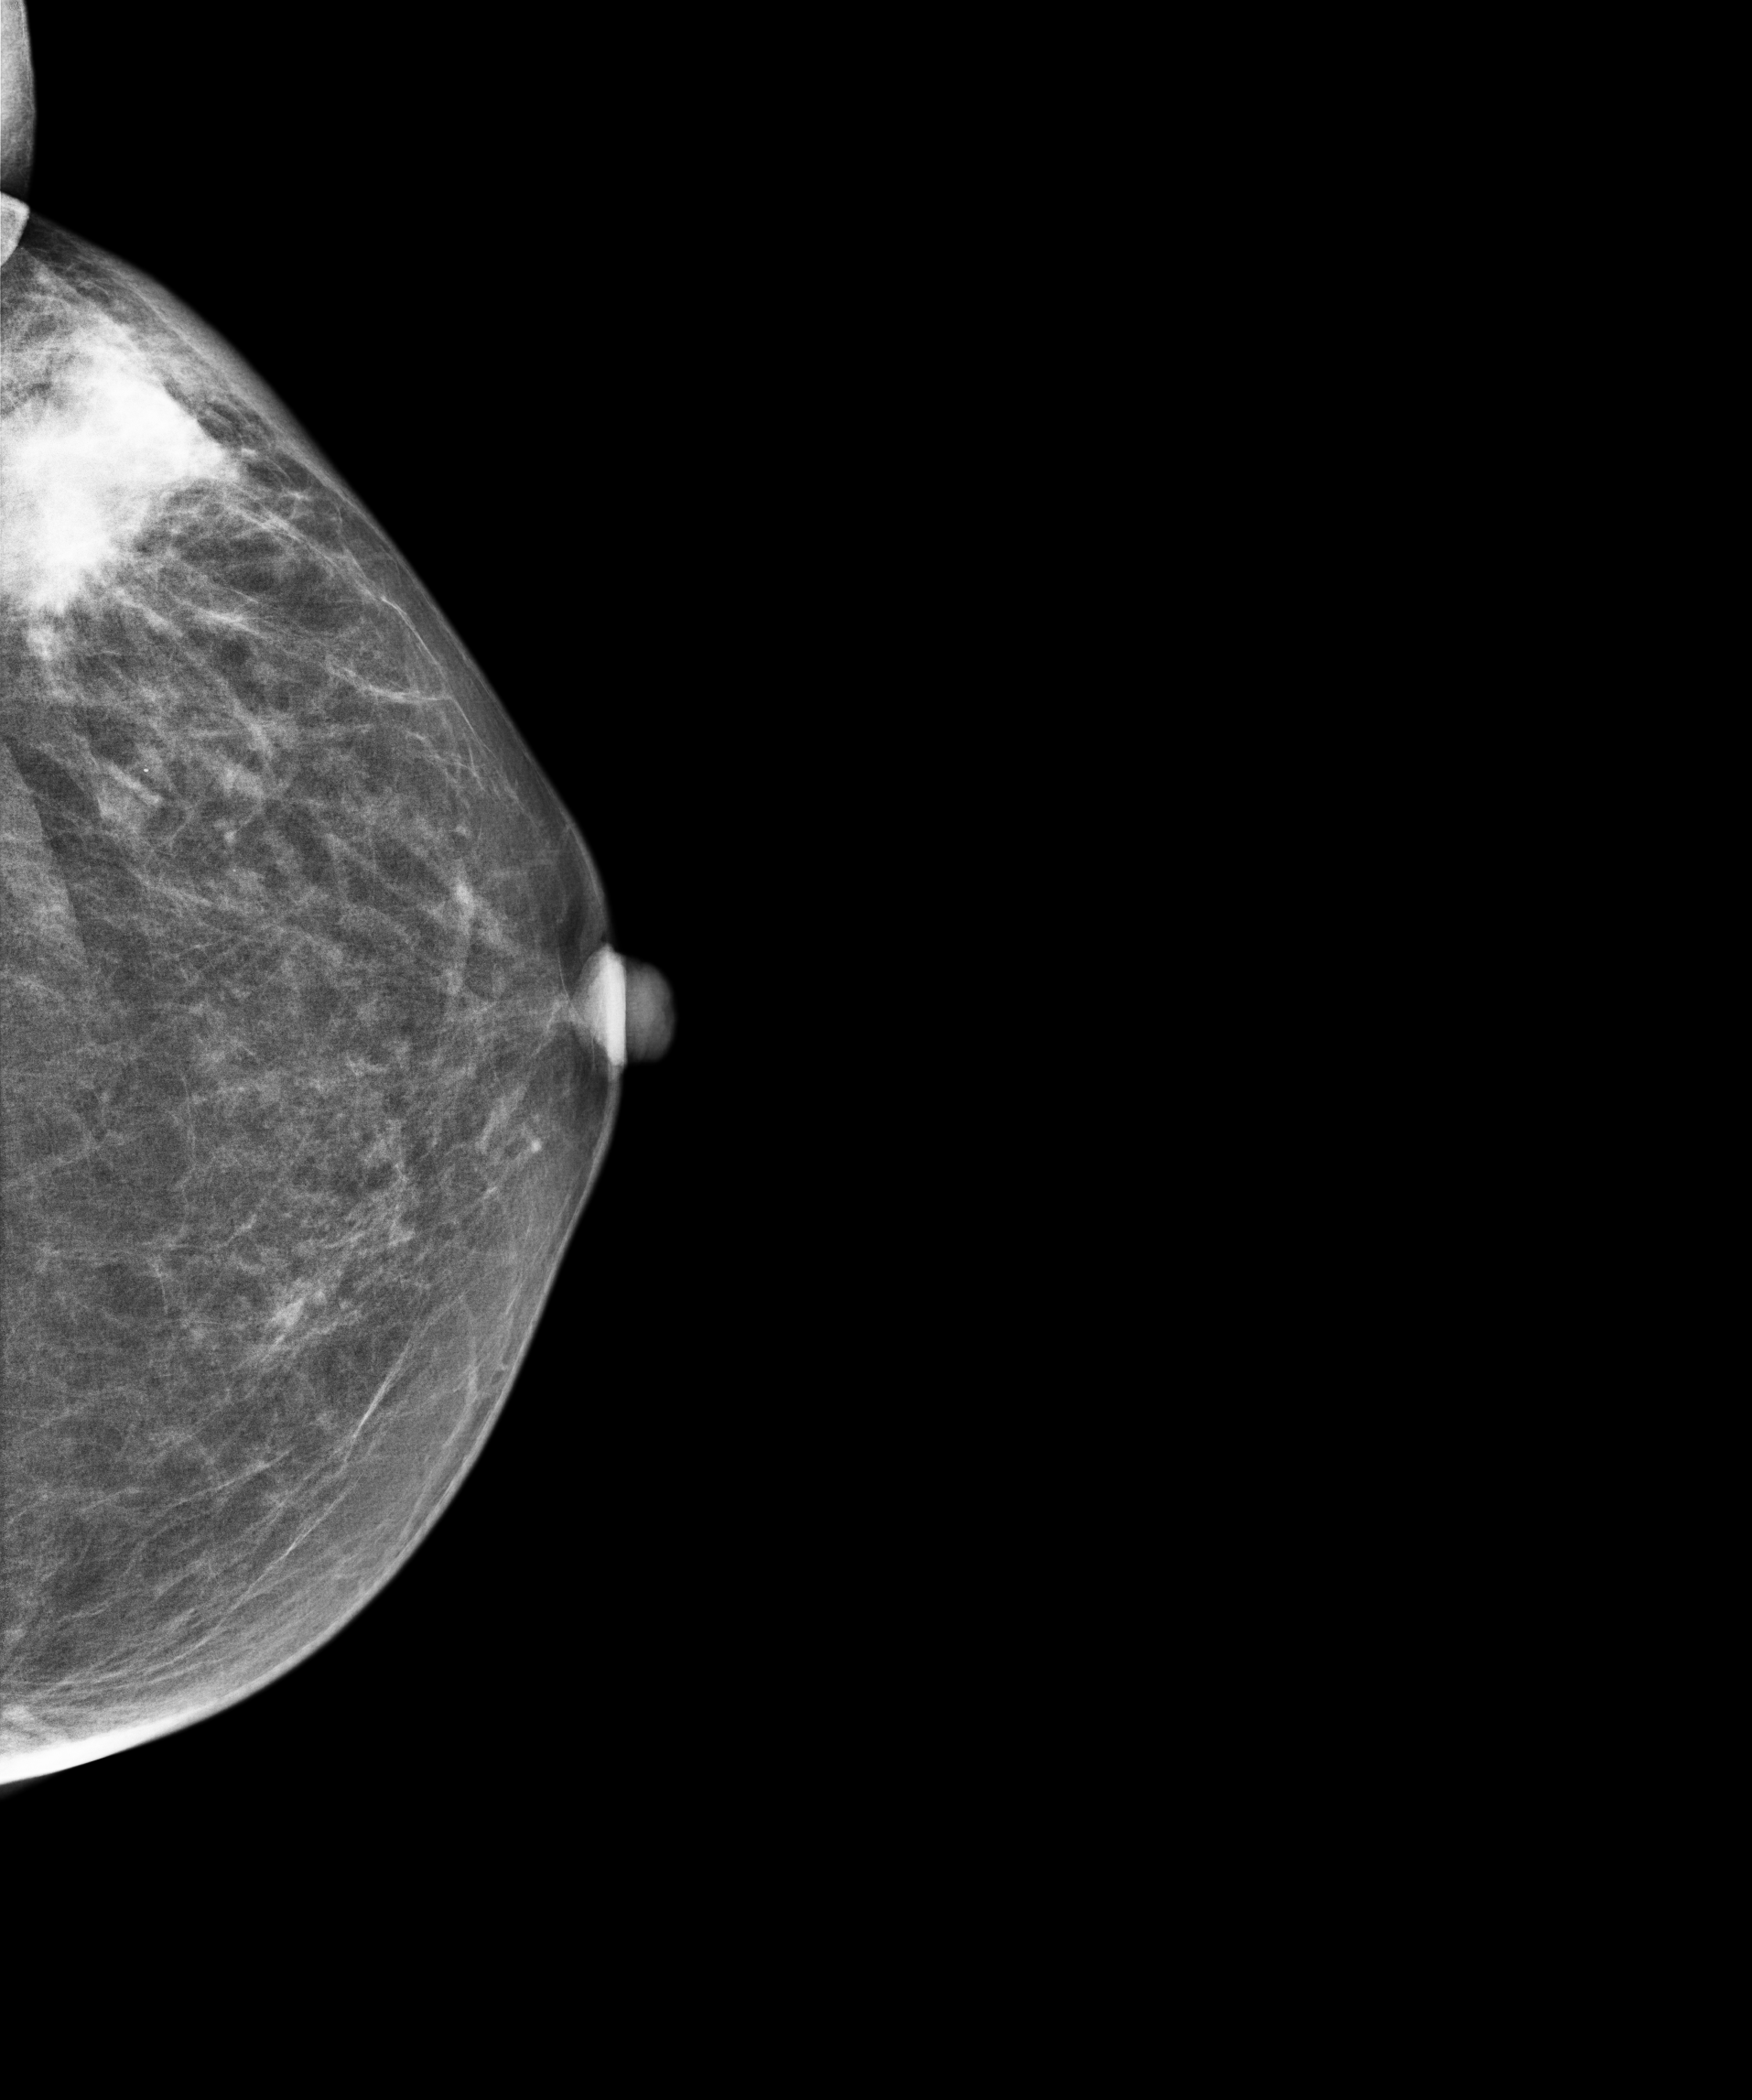
Left-breast mammogram, CC. Patient age 59.
This breast has a mass, biopsy-confirmed malignant. Molecular subtype: luminal A.